MLO mammogram of the left breast. 74-year-old patient.
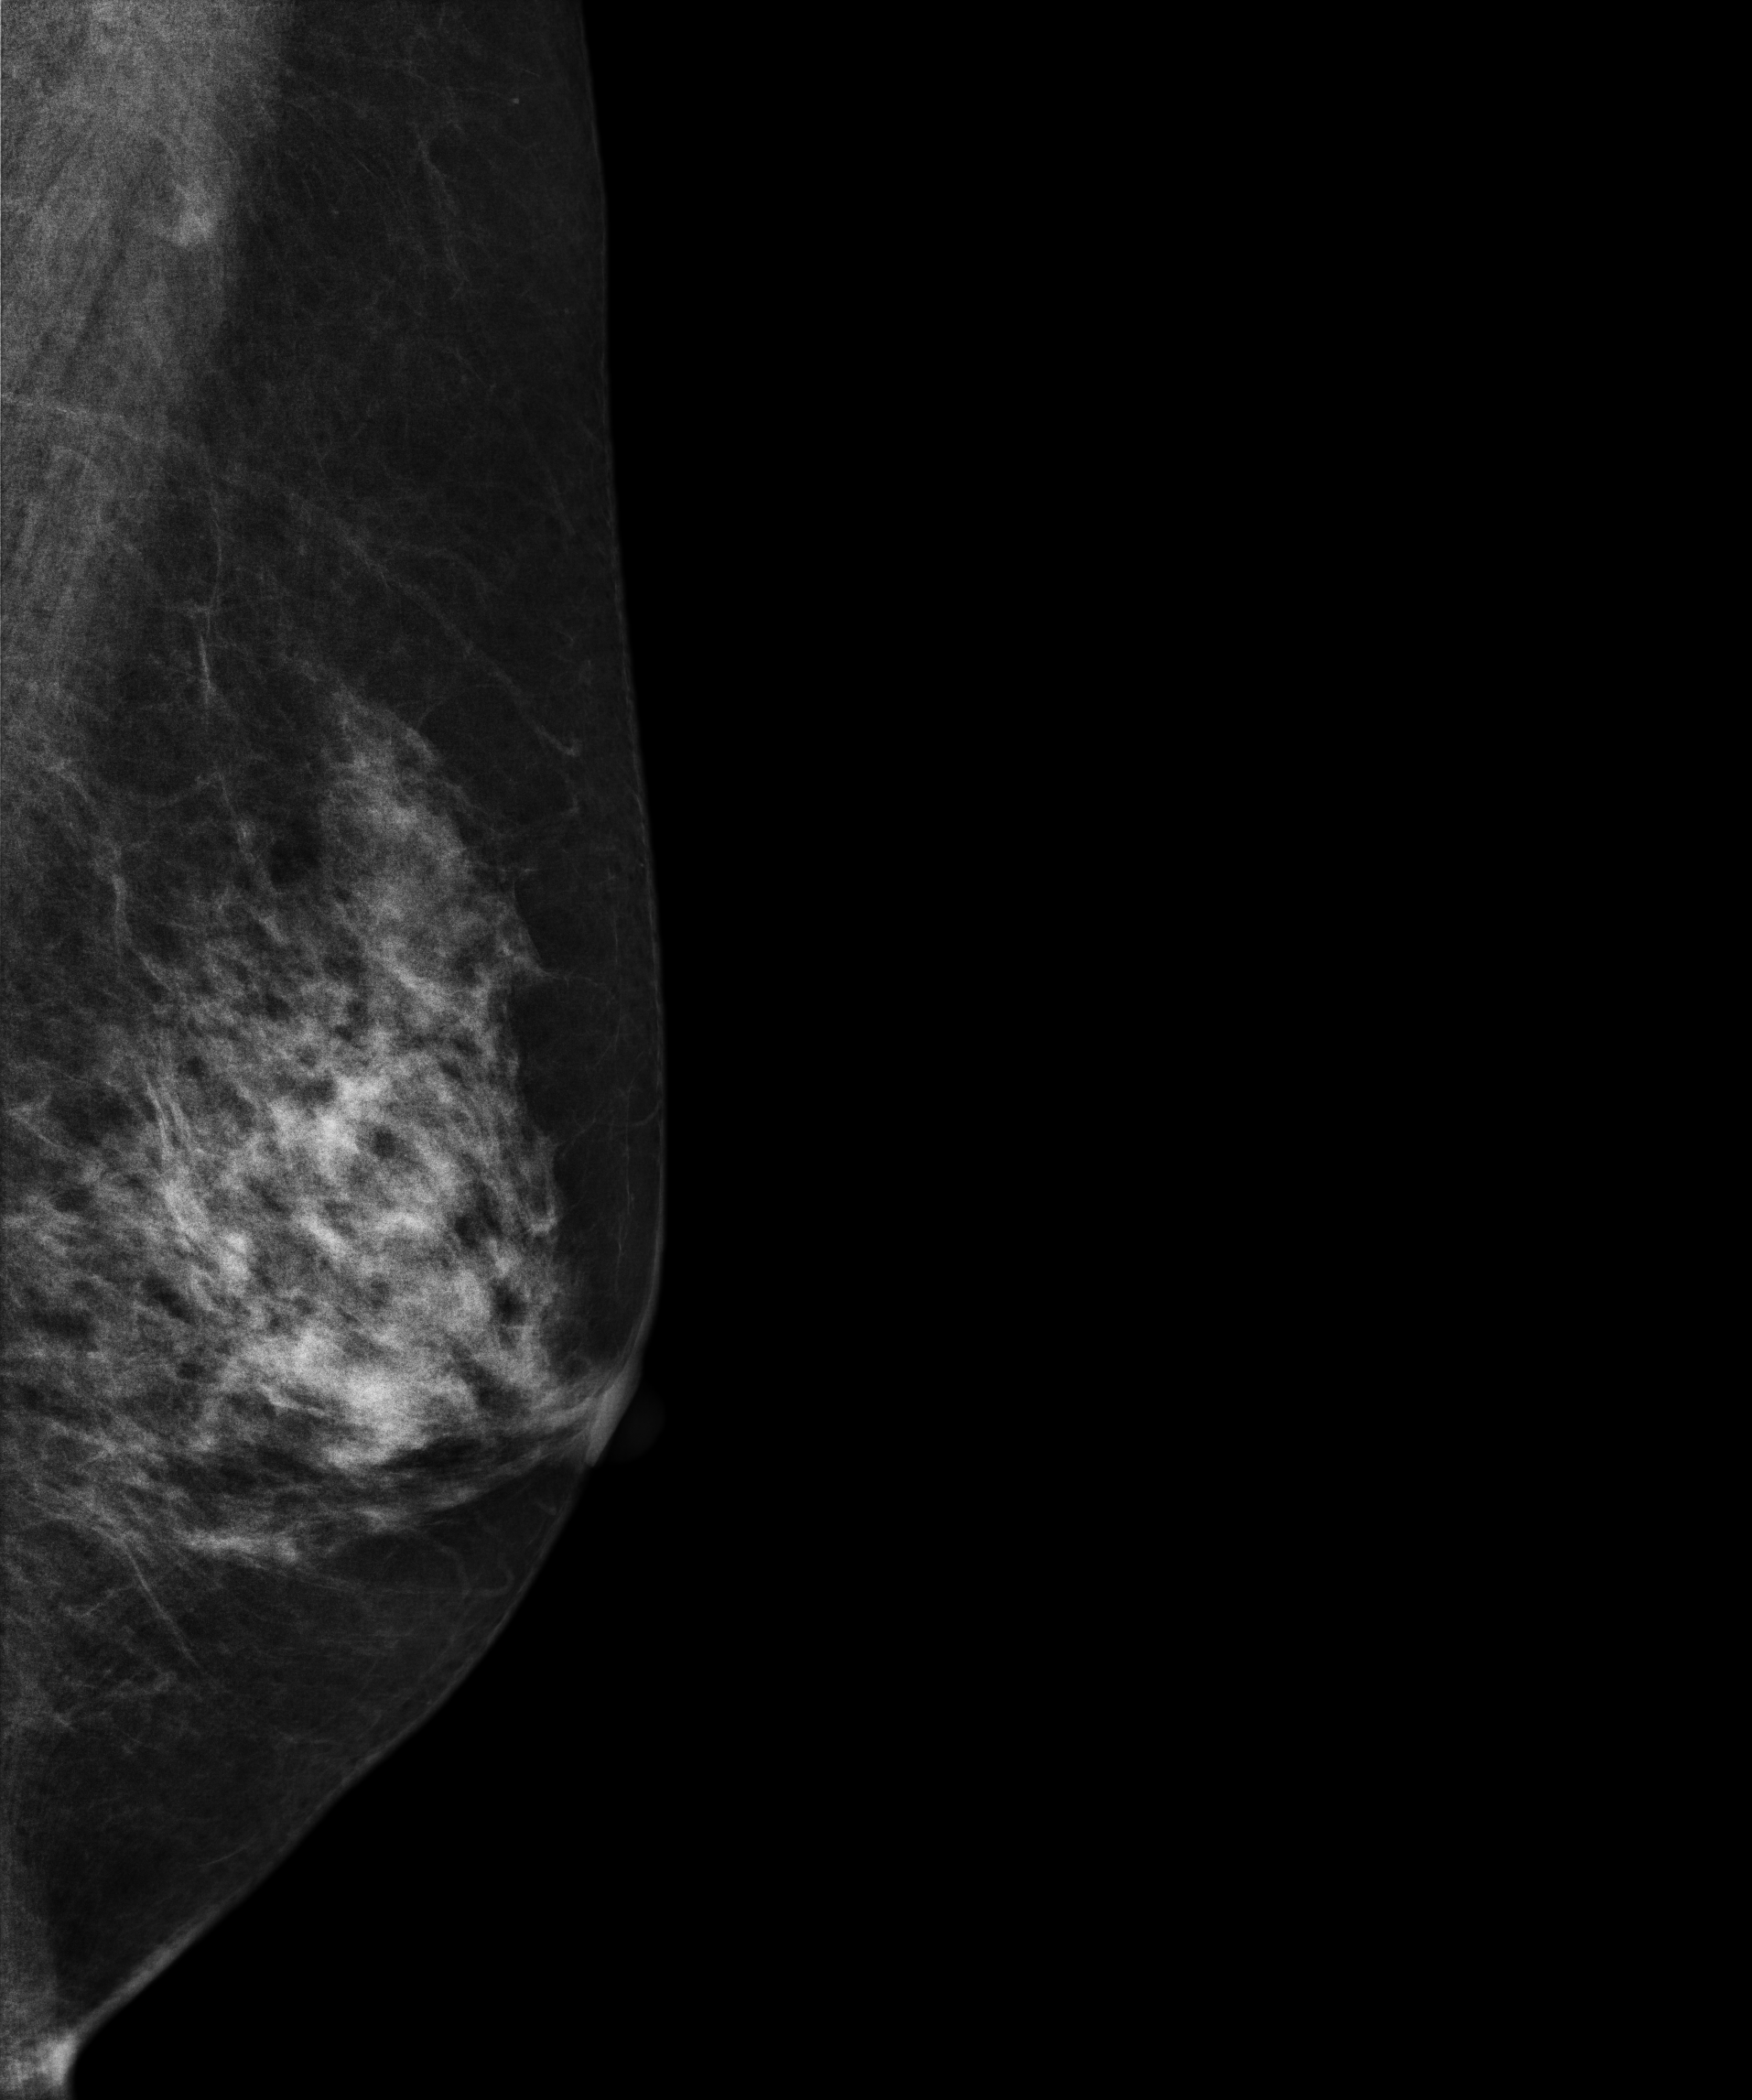
Contralateral breast — no documented abnormality on this side.